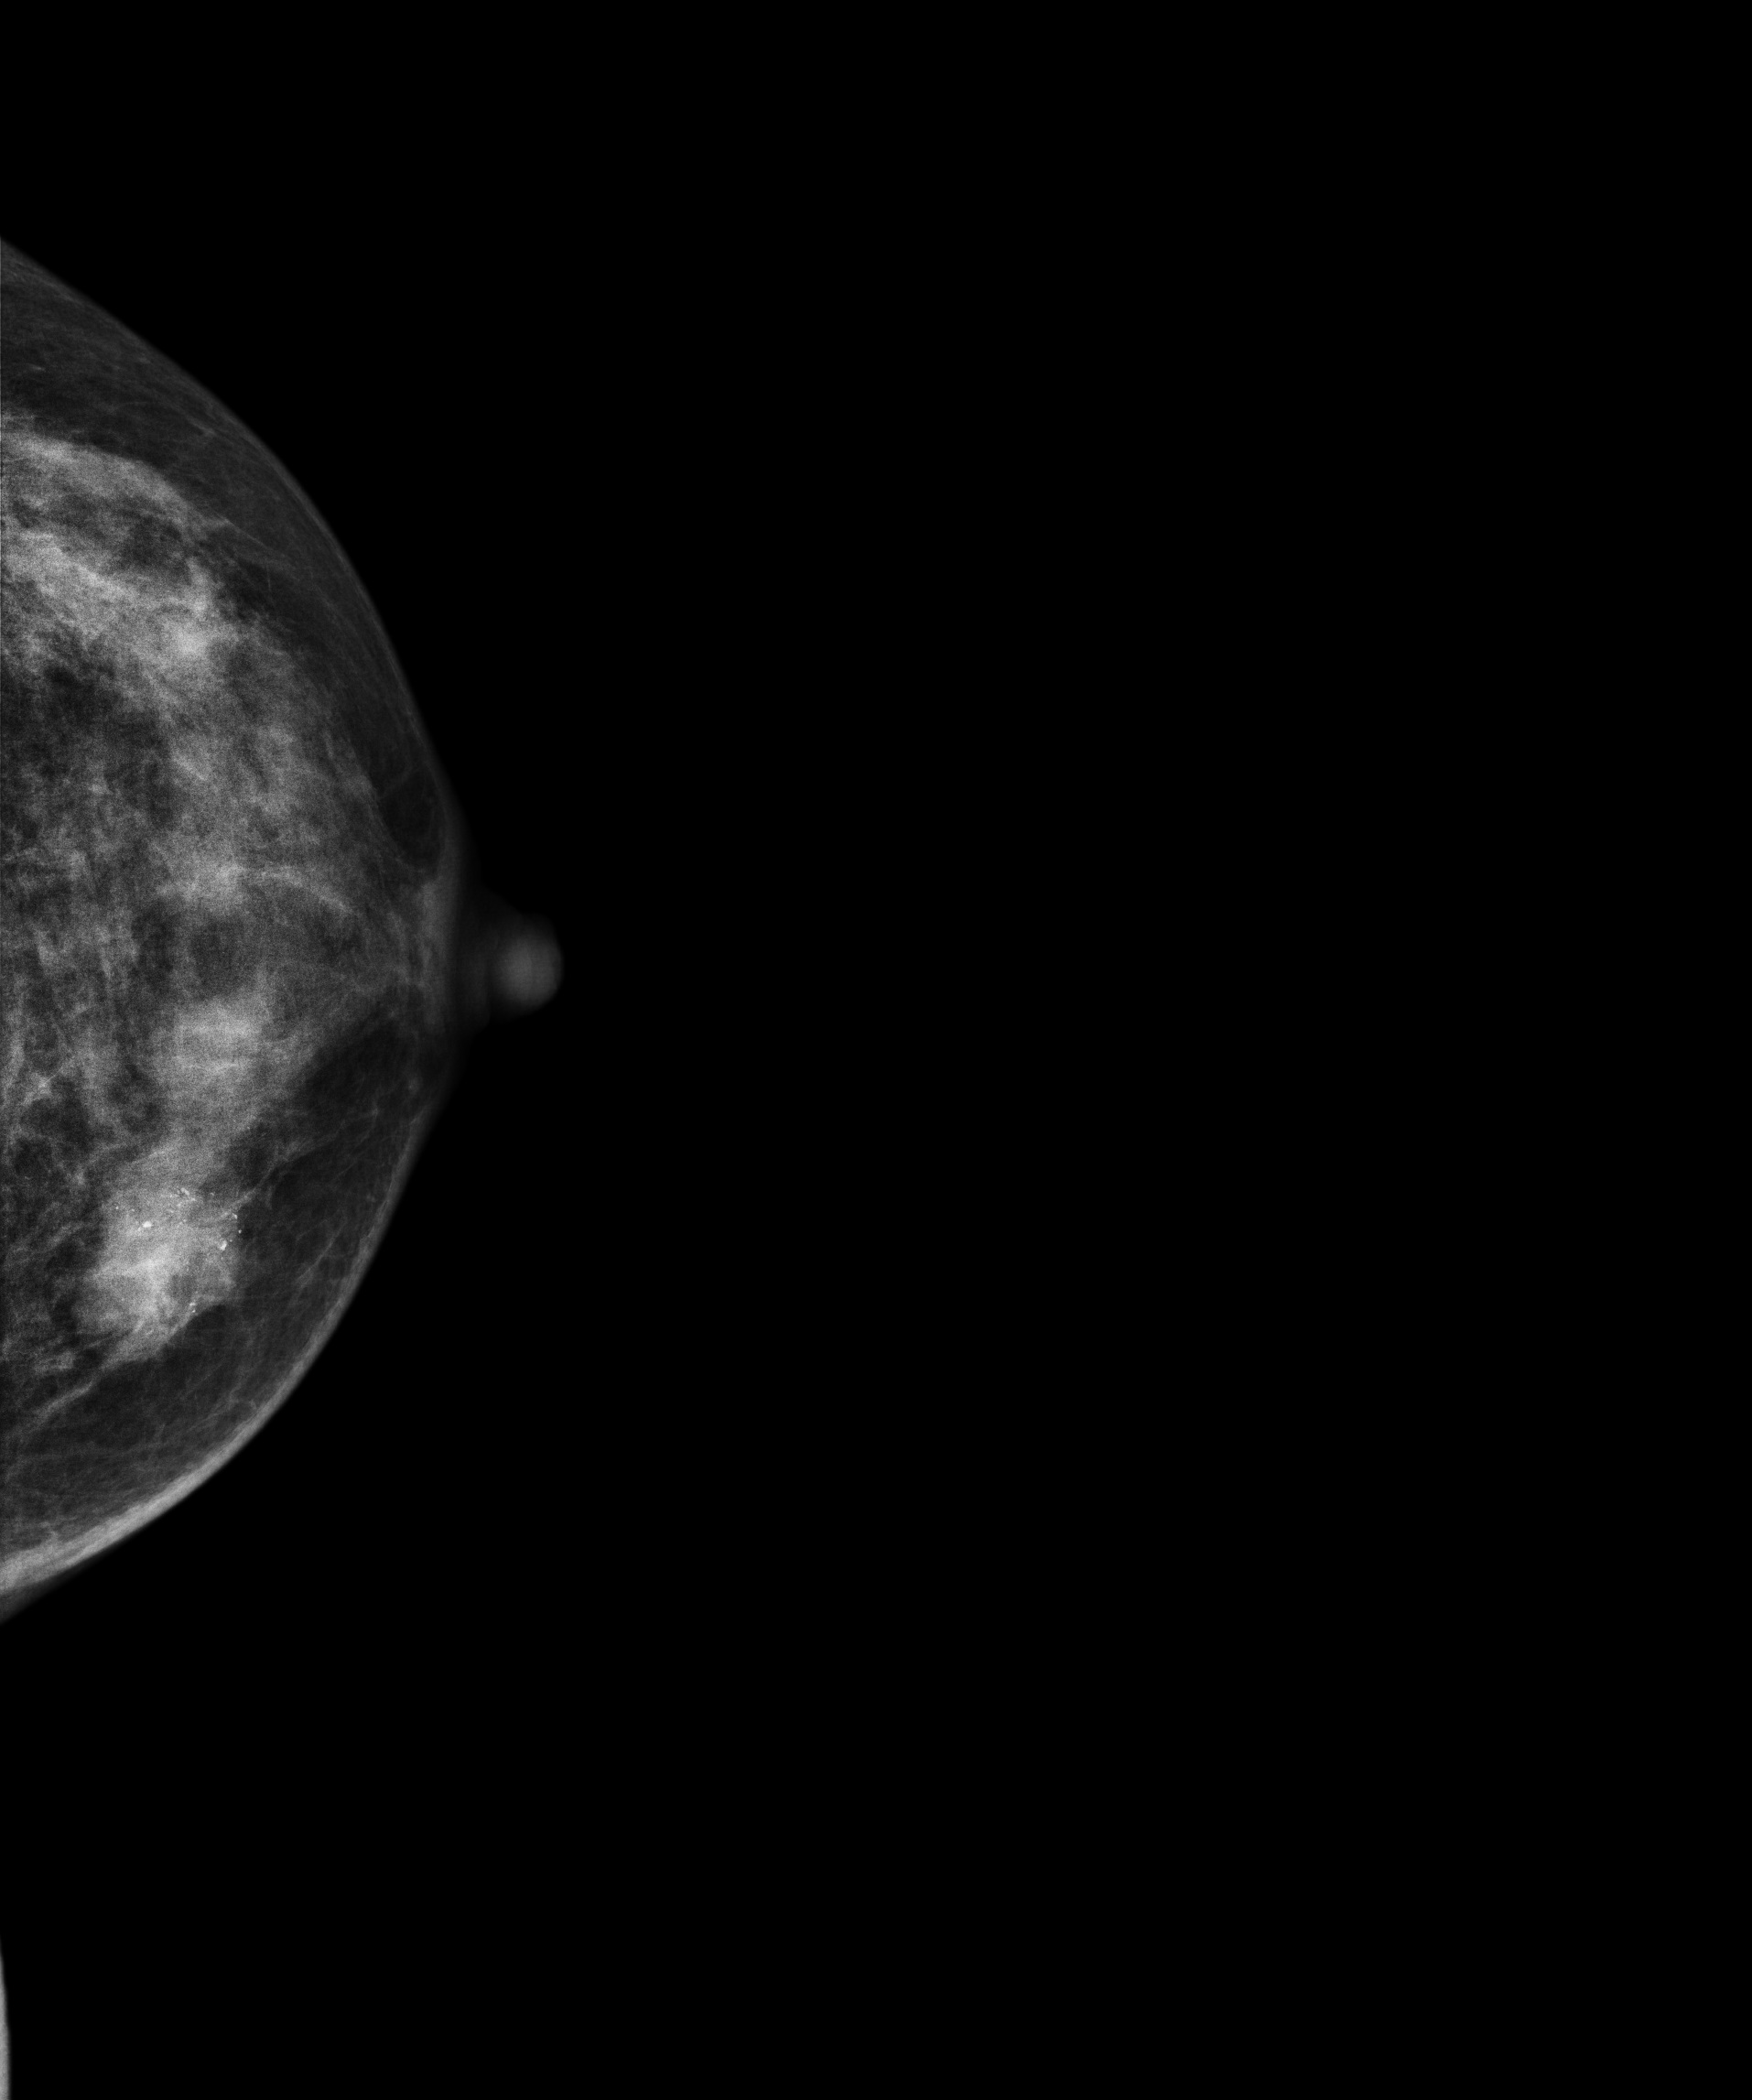
Mammogram, left breast, cranio-caudal view. Patient age 45.
This breast has a mass and calcifications, pathology-confirmed malignant.